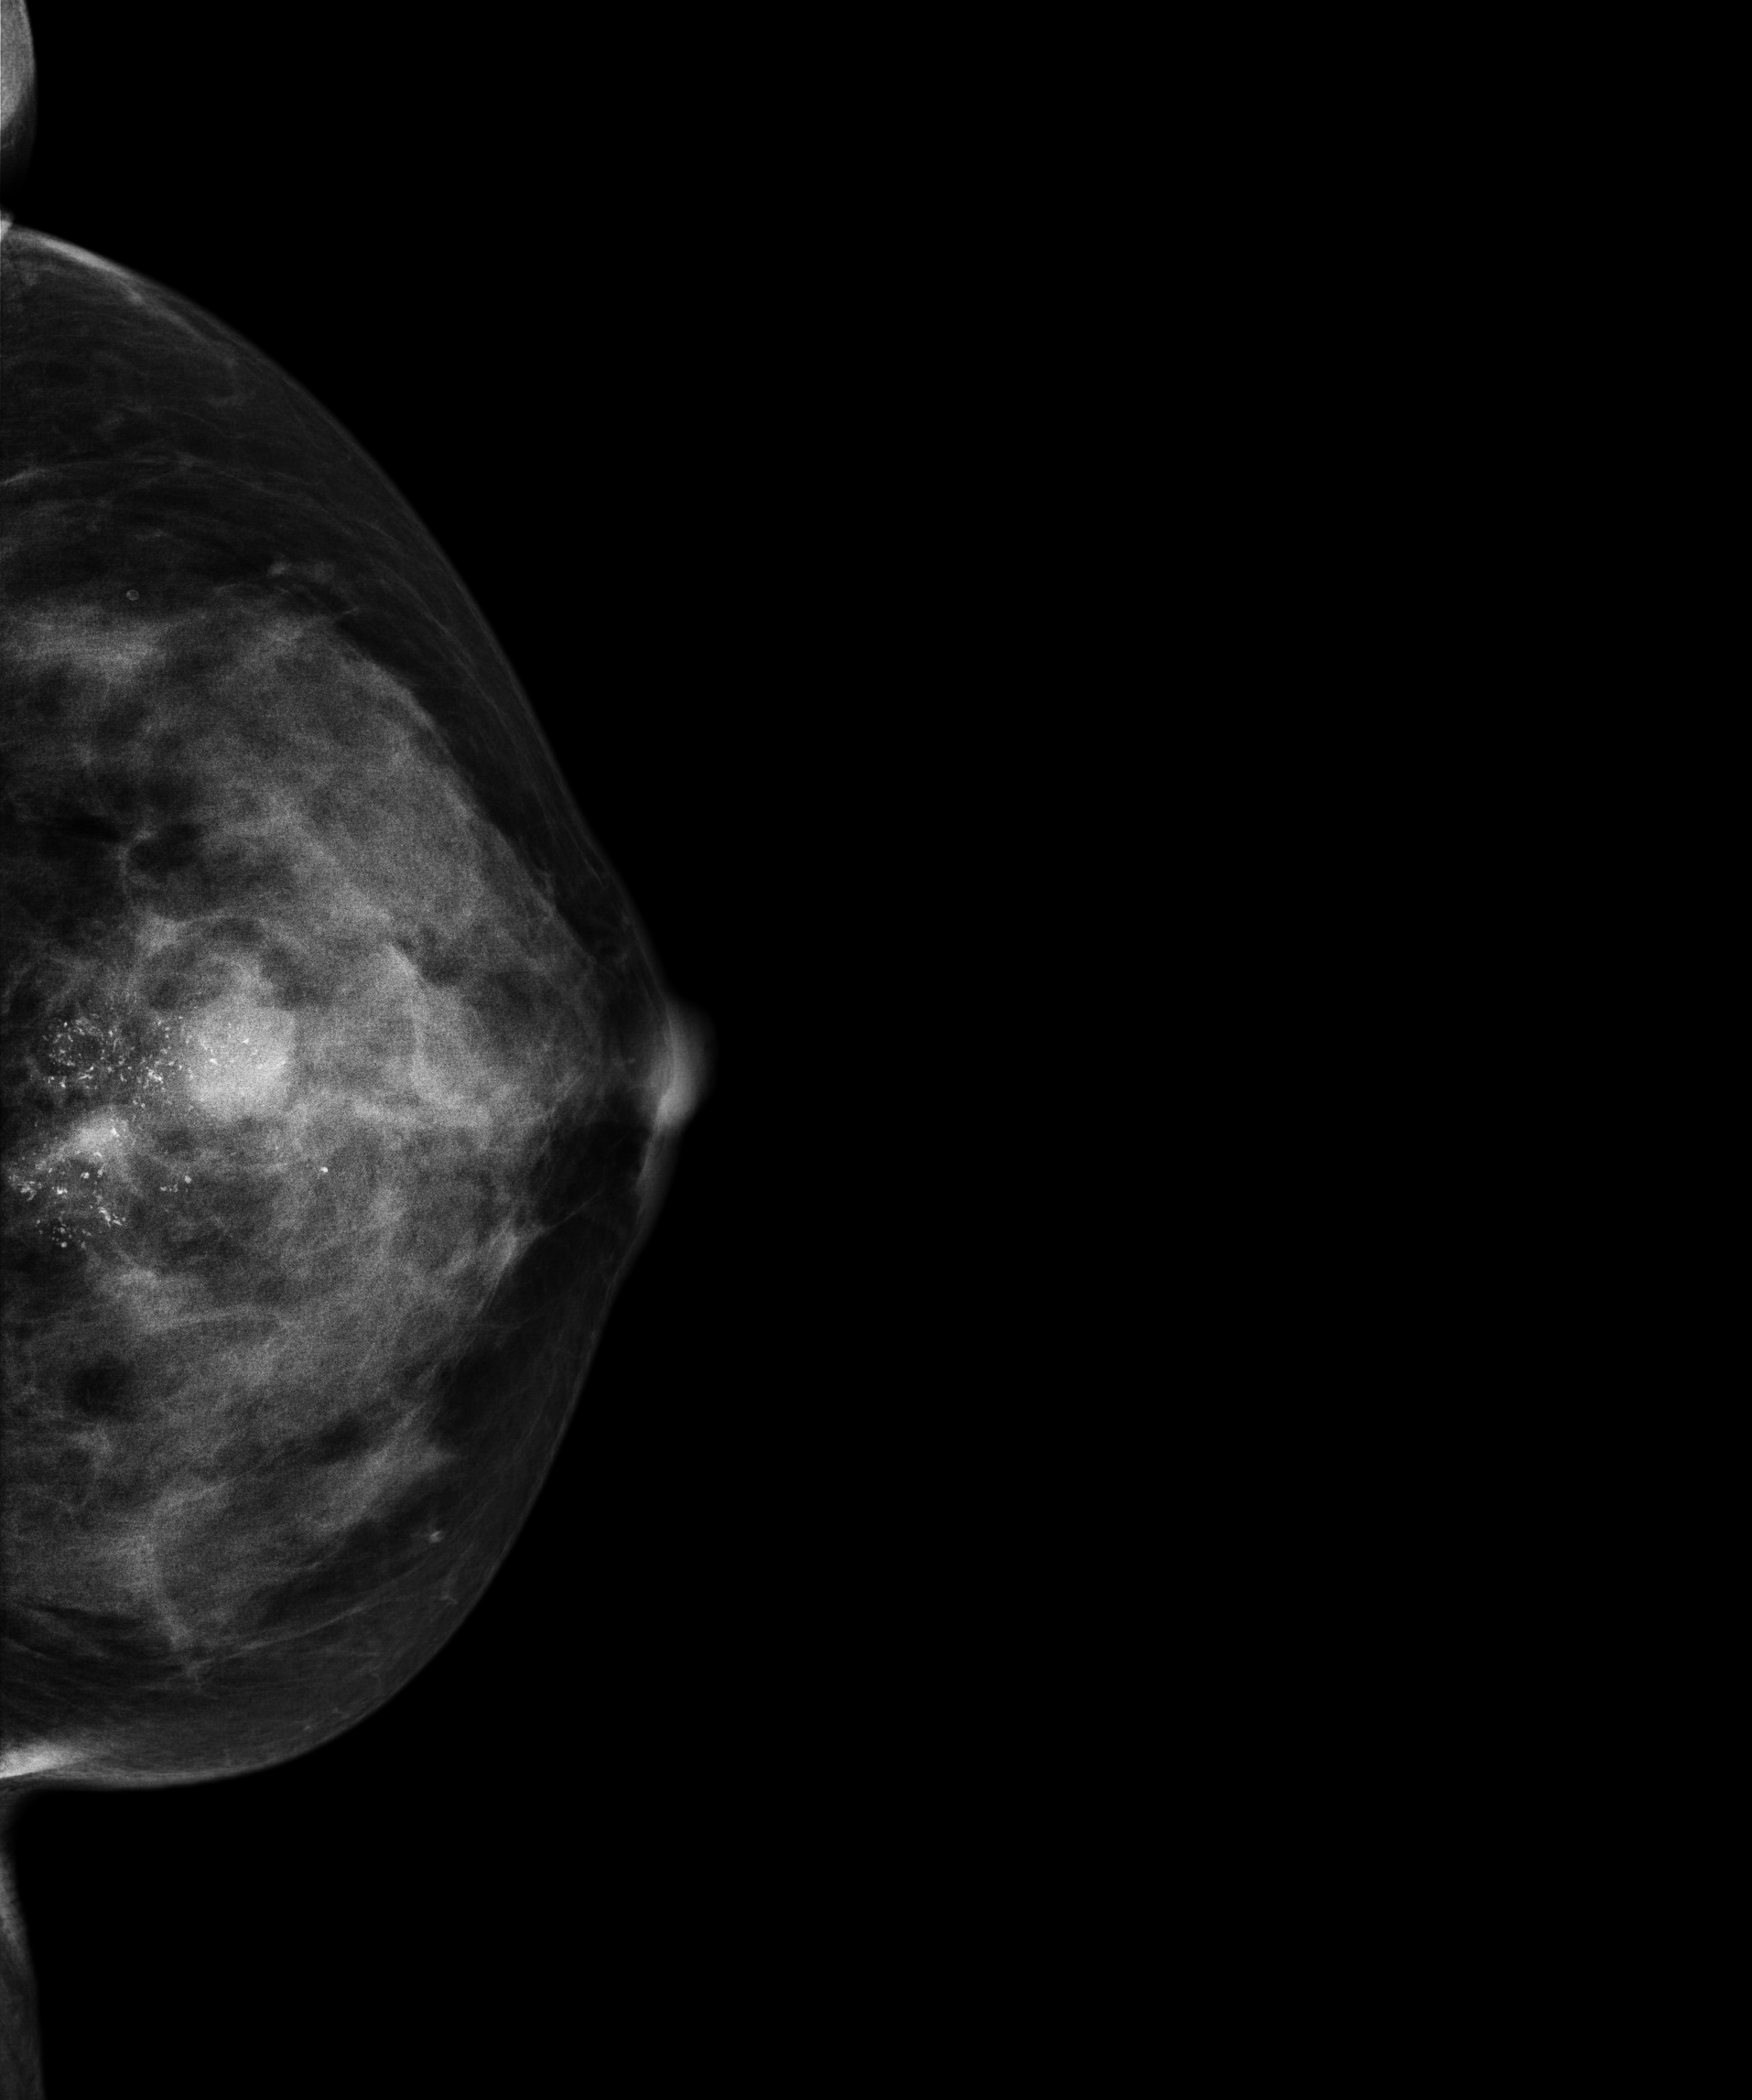
Digital mammography. Left breast, cranio-caudal projection. 48-year-old patient.
This breast has a mass and calcifications, pathology-confirmed malignant.